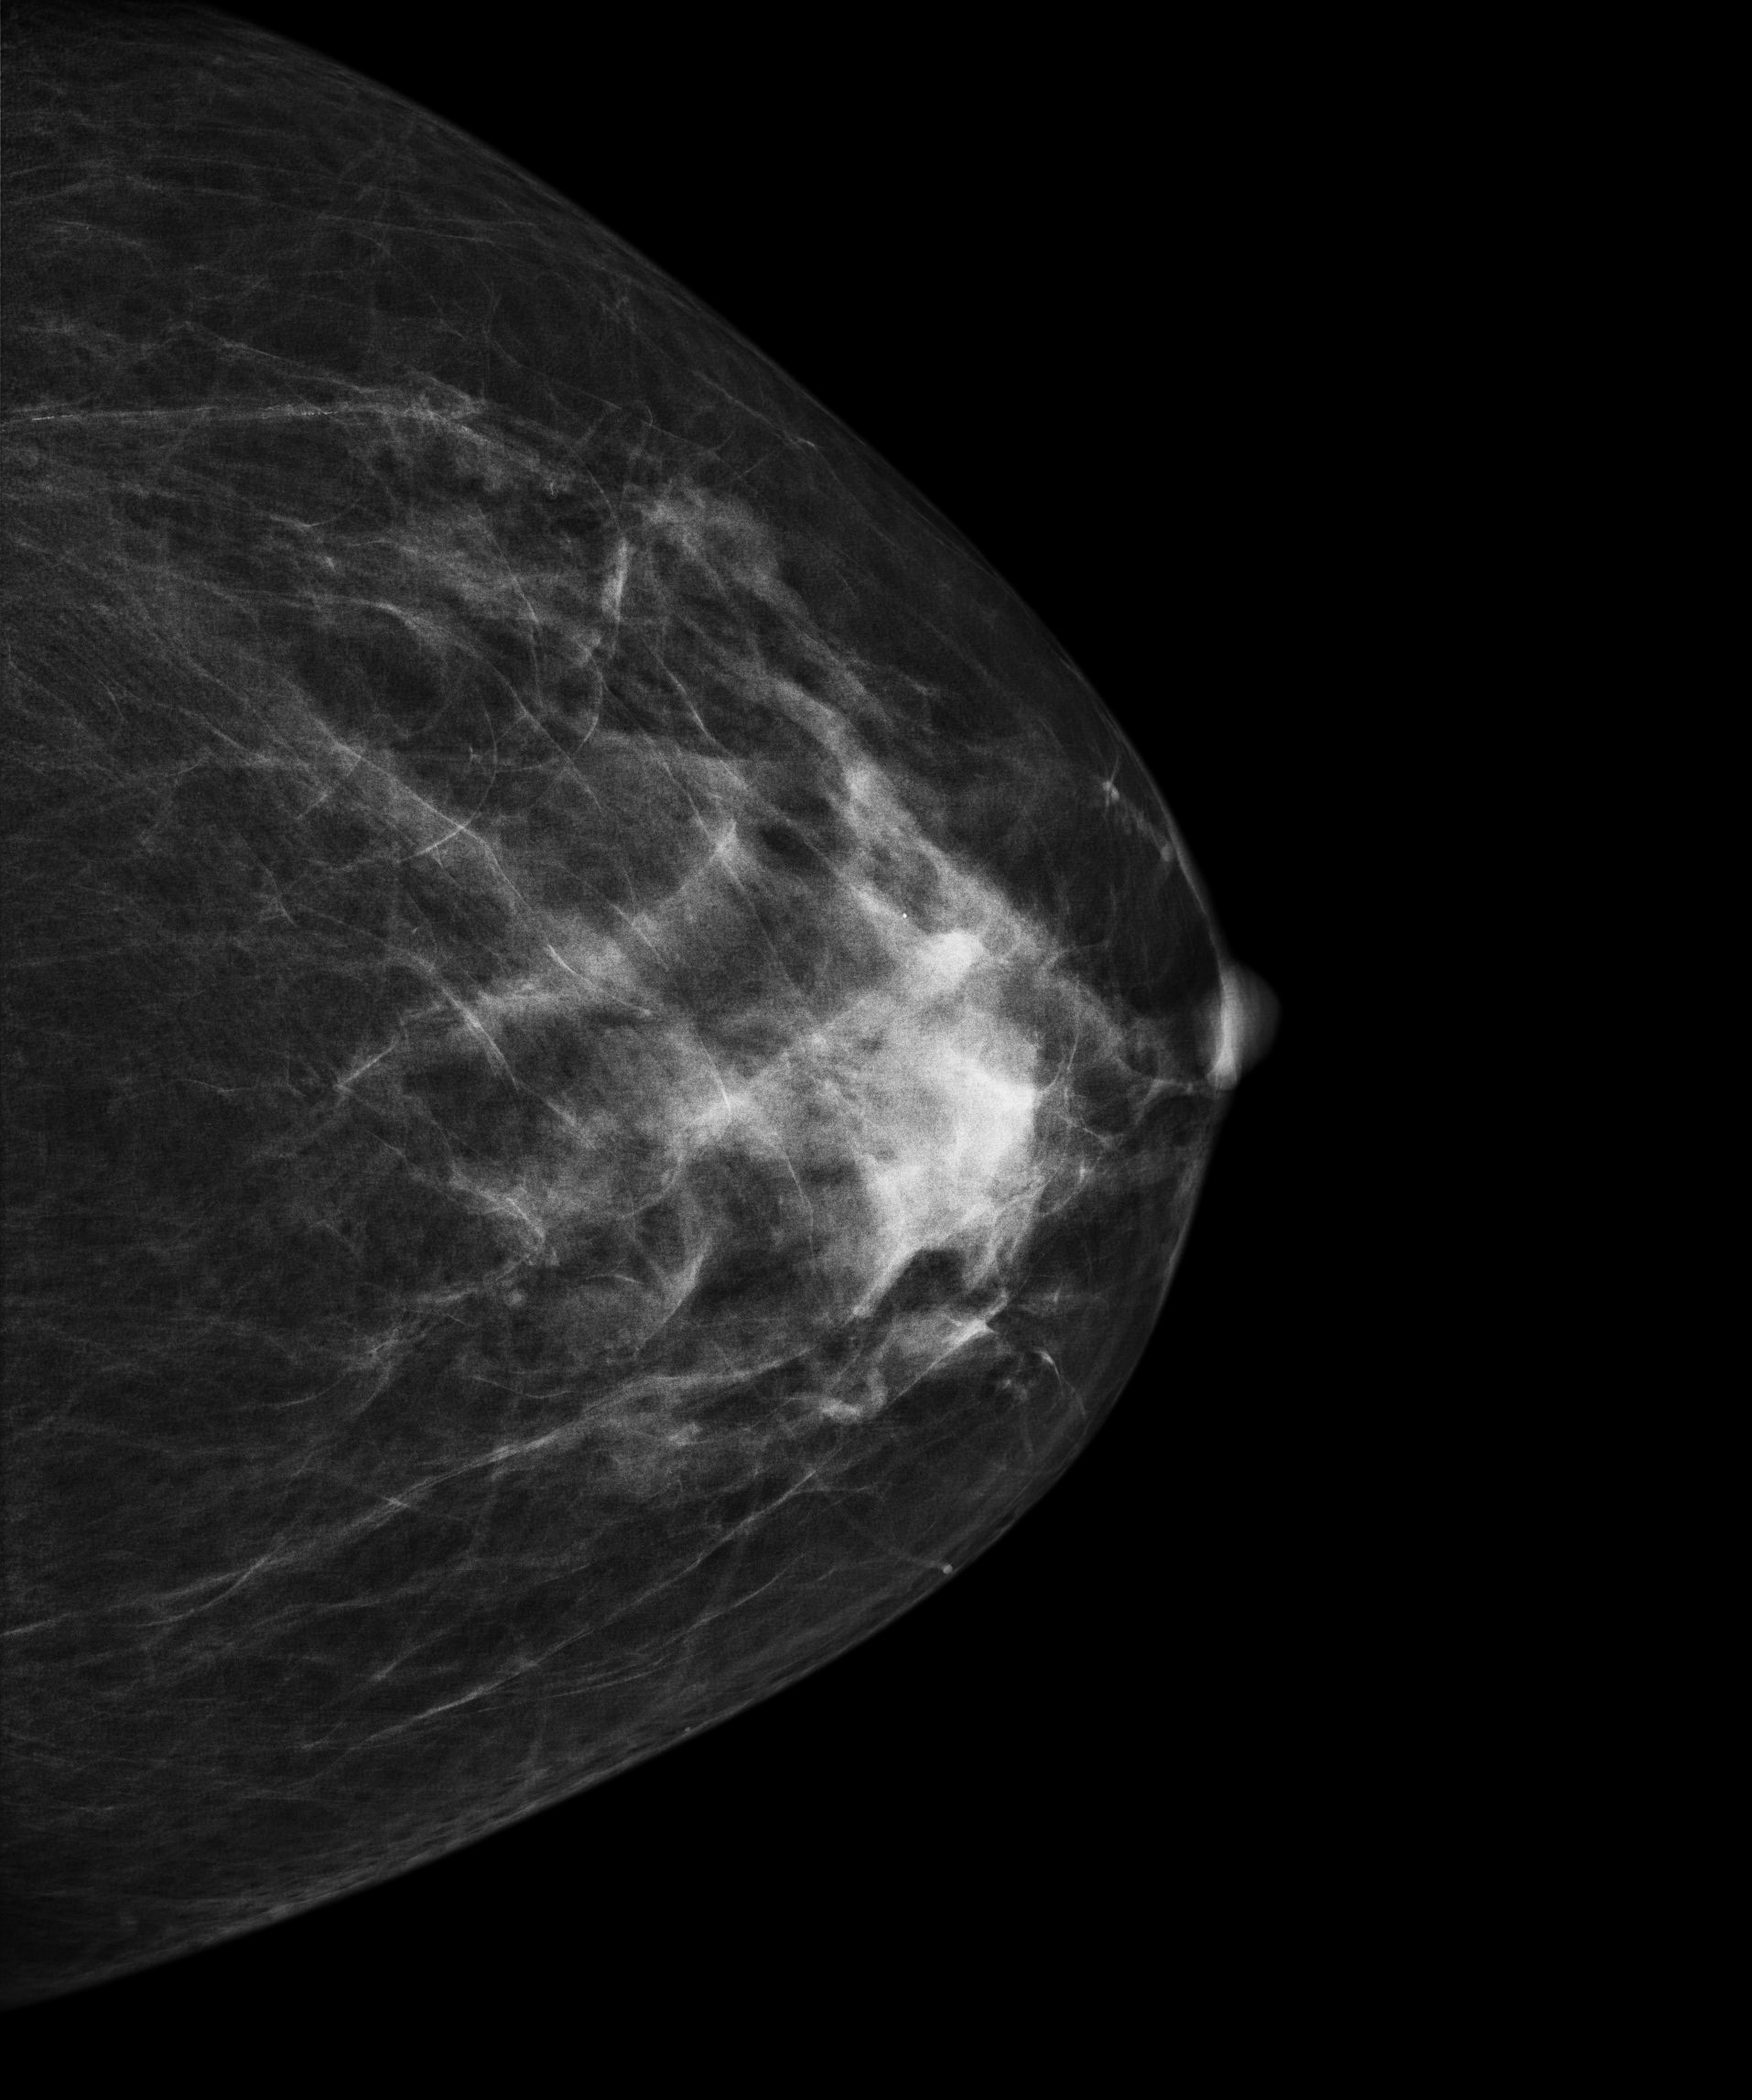
Left-breast mammogram, CC. 61-year-old patient.
This breast has a mass, histologically confirmed malignant.